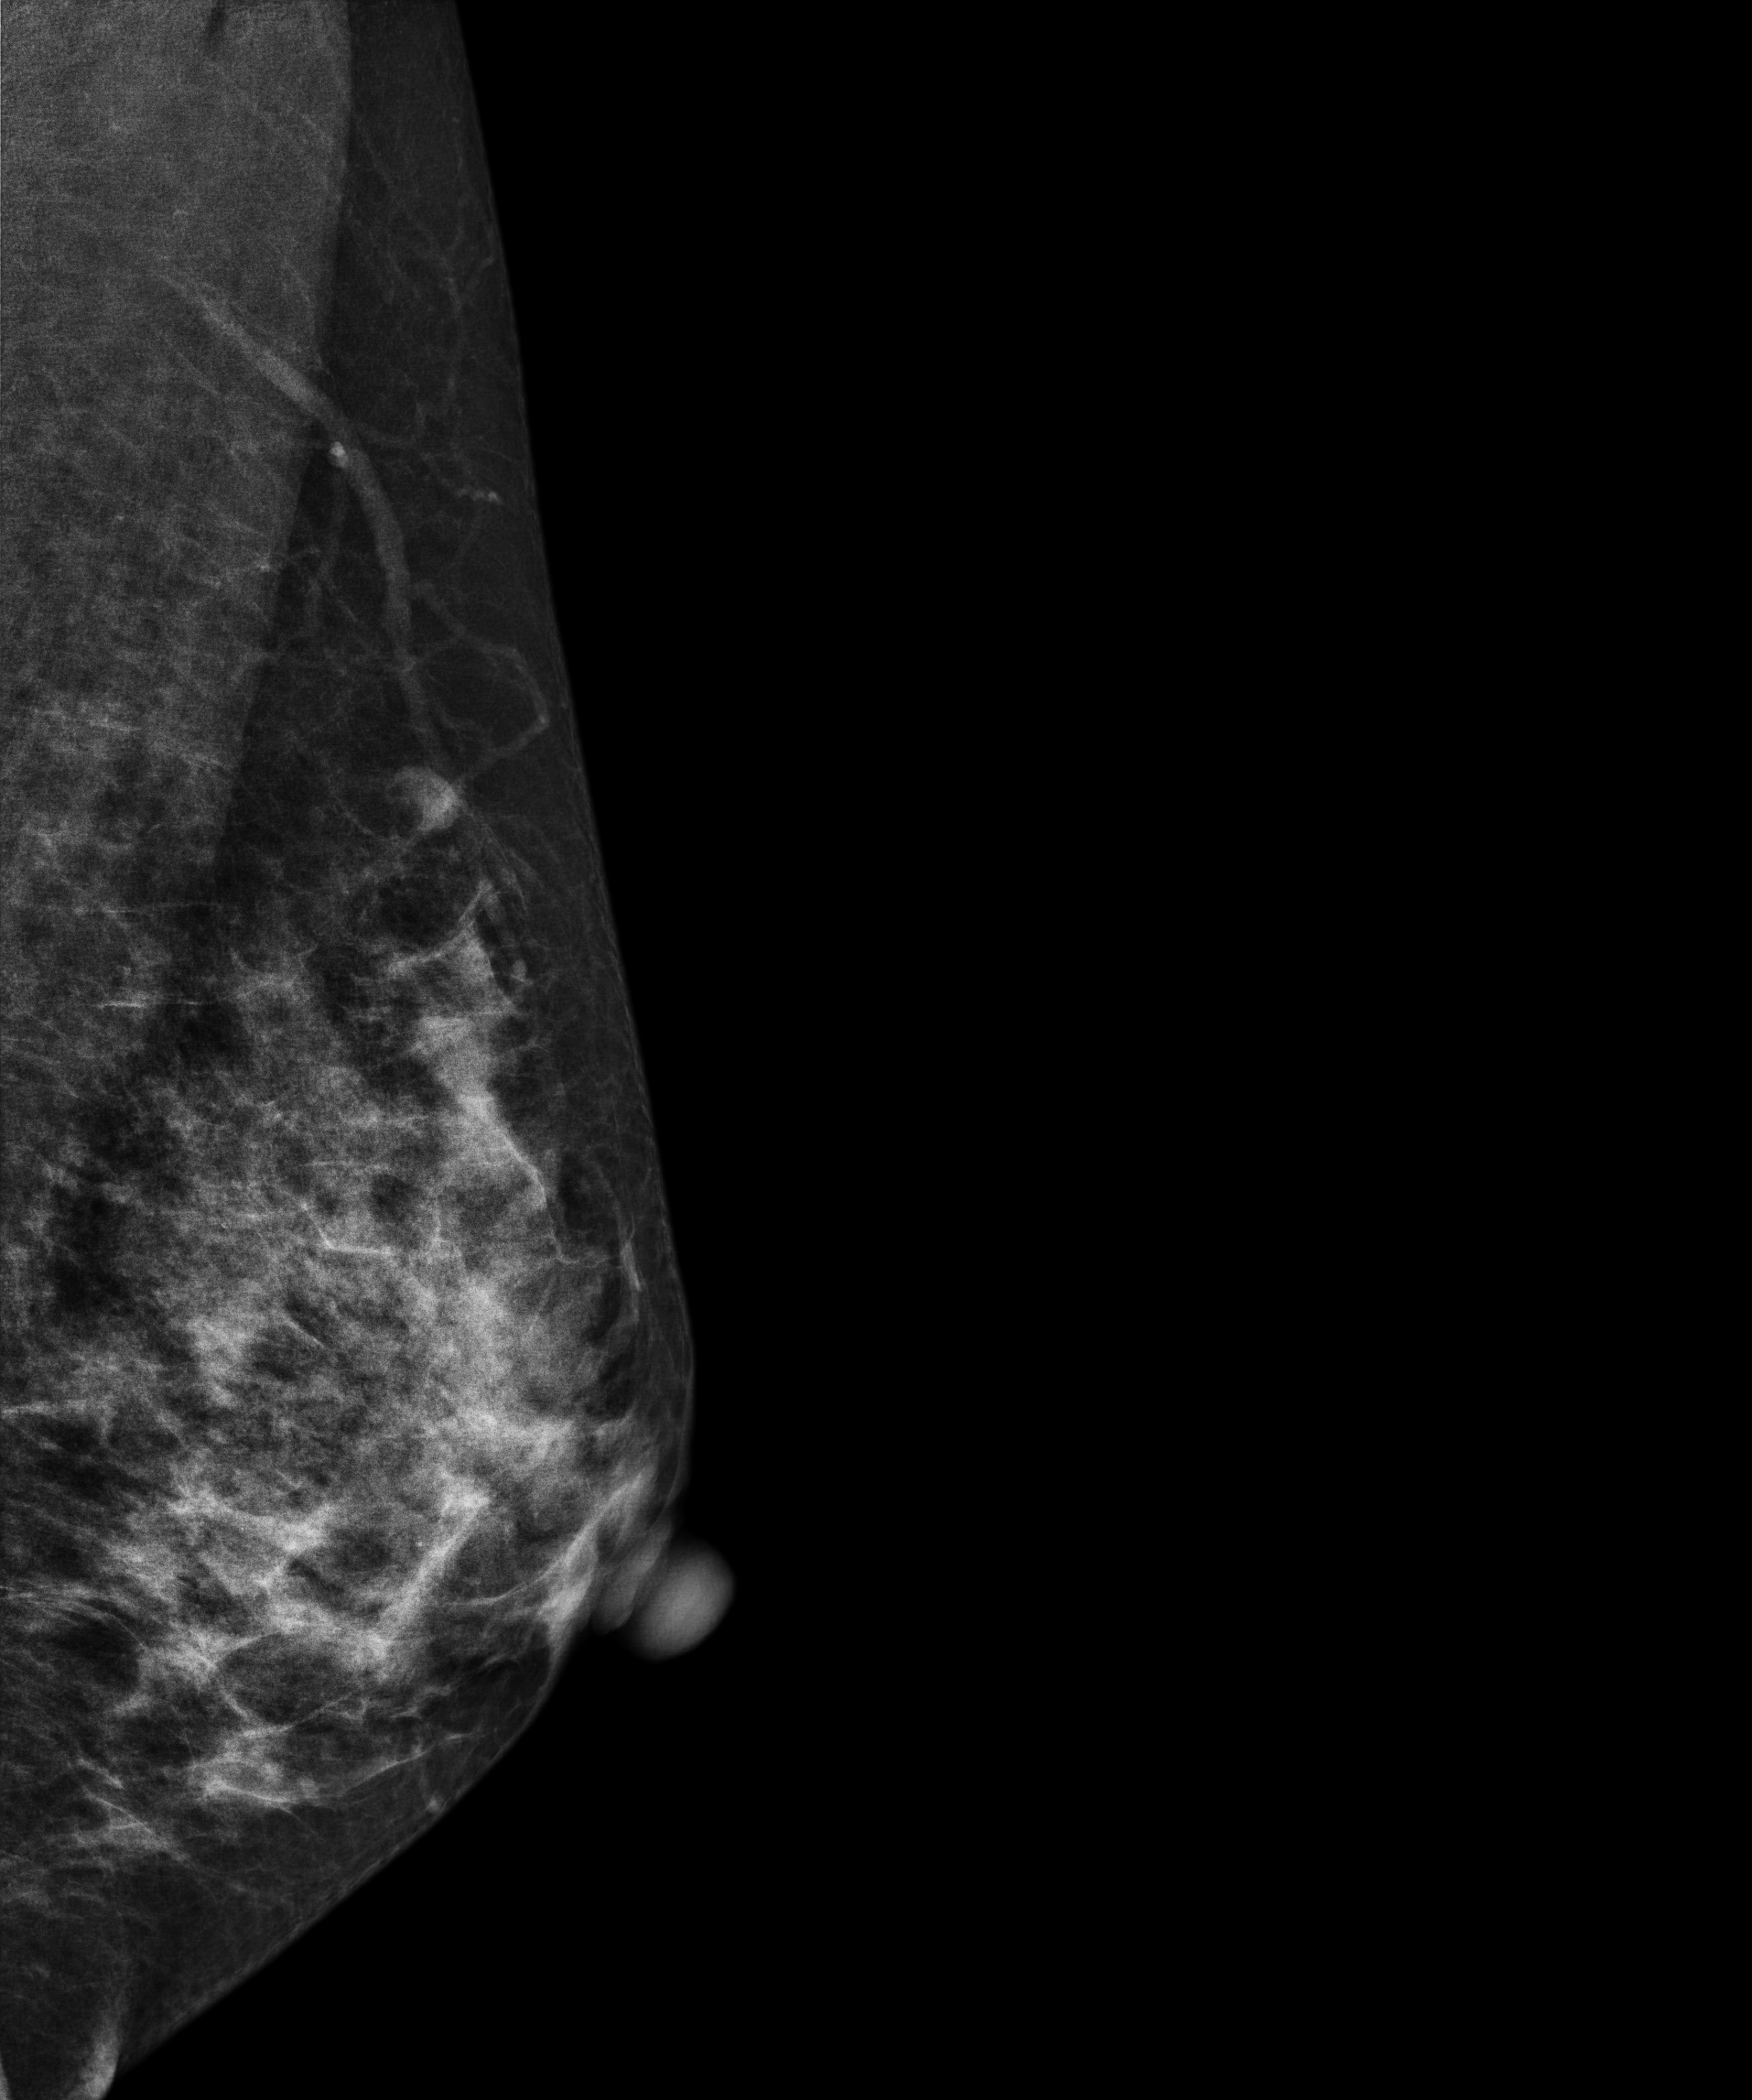
Digital mammography. Left breast, MLO projection. 47-year-old patient.
Contralateral breast — no documented abnormality on this side.